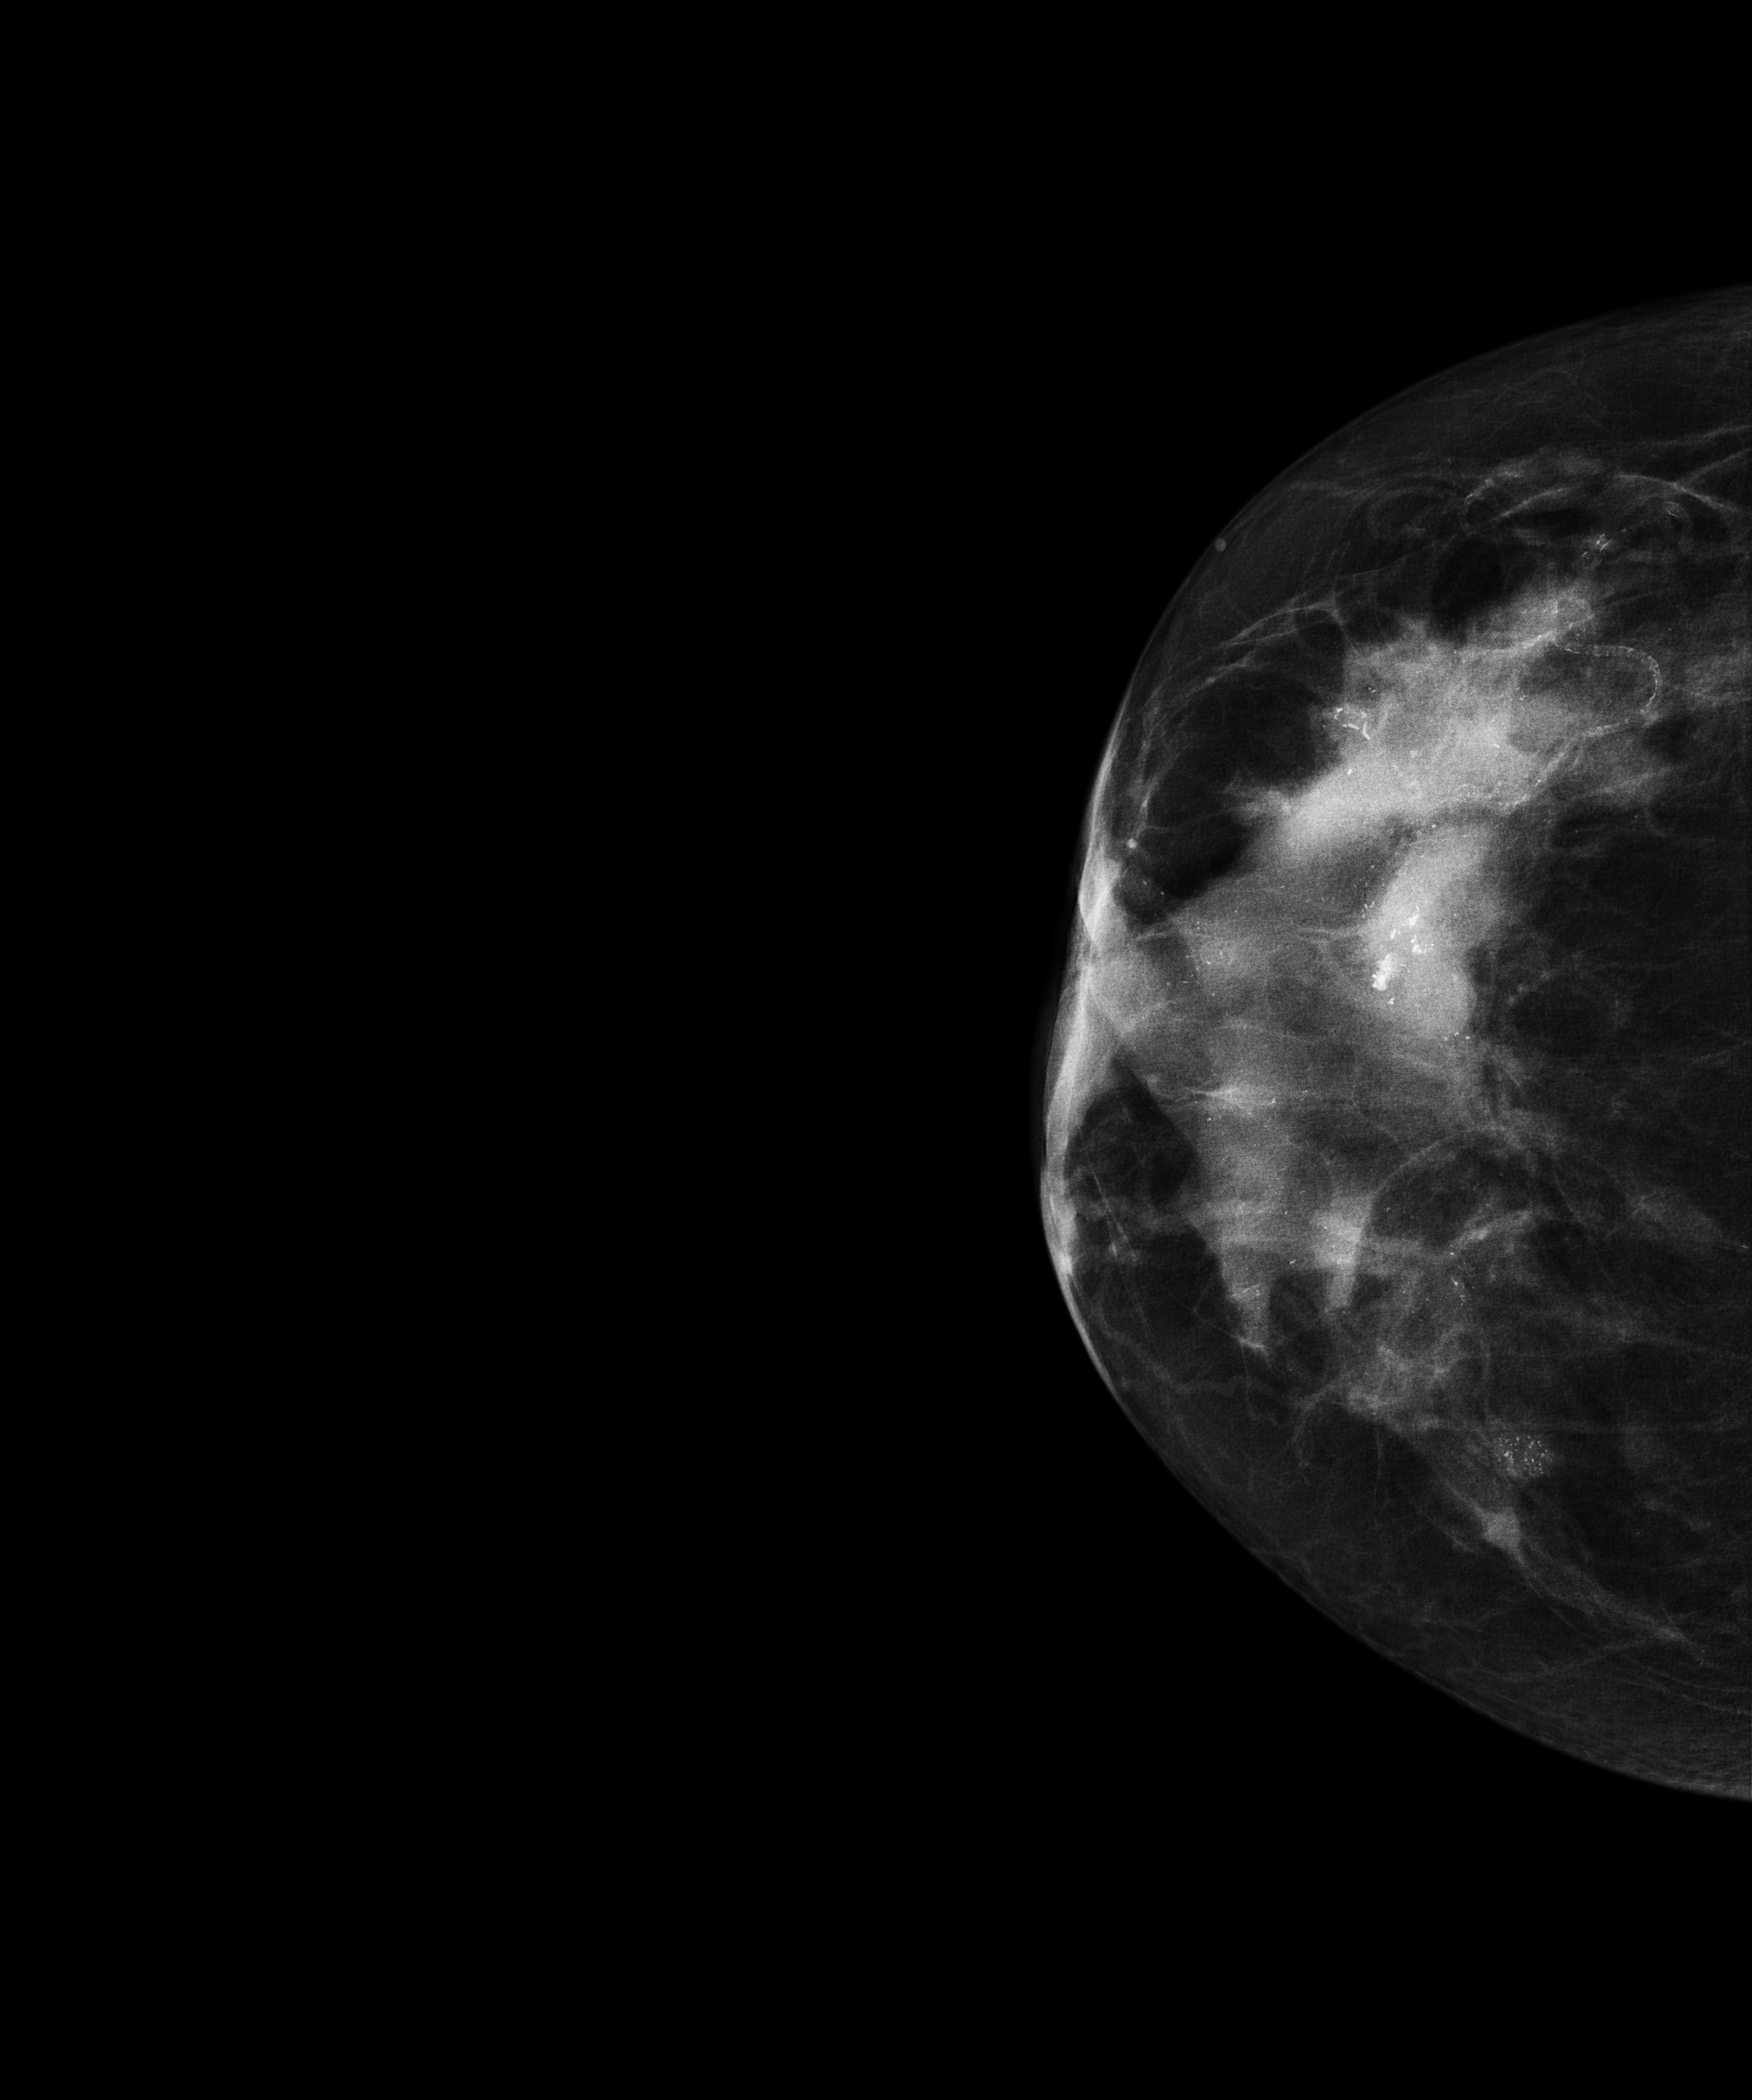
Digital mammography. Right breast, CC projection. Patient age 61.
This breast has a mass and calcifications, pathology-confirmed malignant. Molecular subtype: luminal B.